Digital mammography. Left breast, MLO projection. Patient age 44.
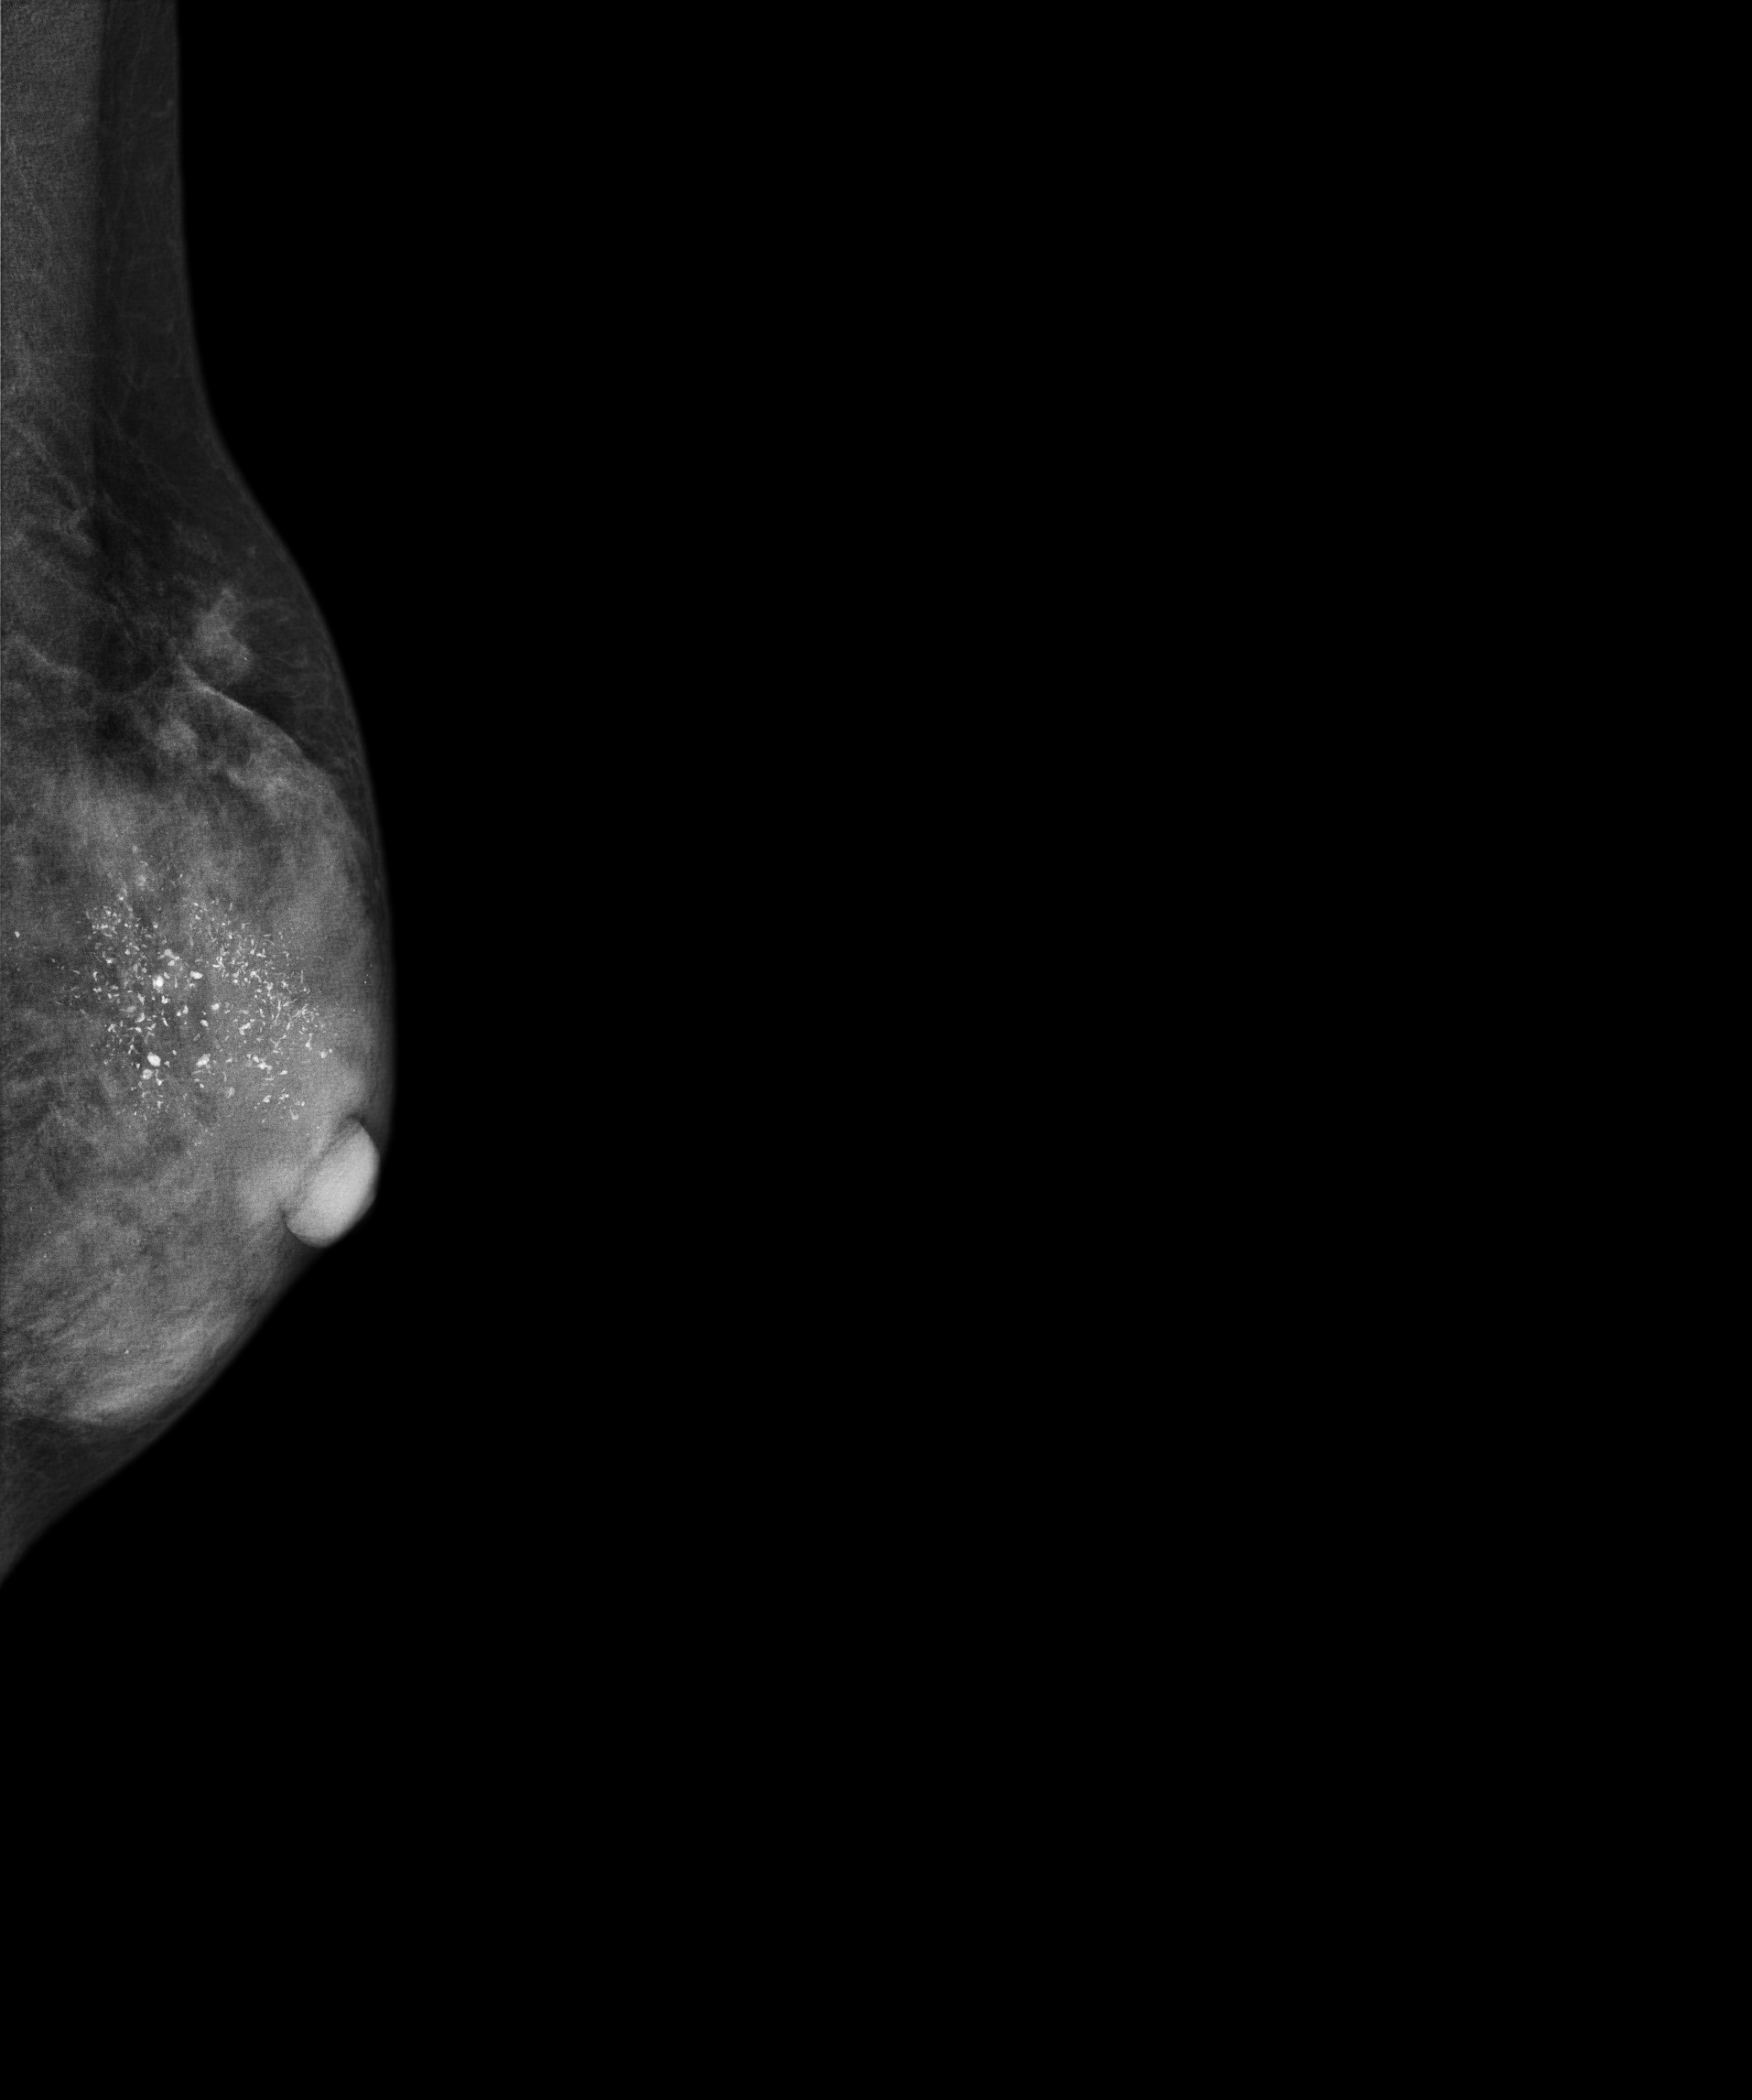
This breast has calcifications, histologically confirmed malignant. Molecular subtype: luminal B.